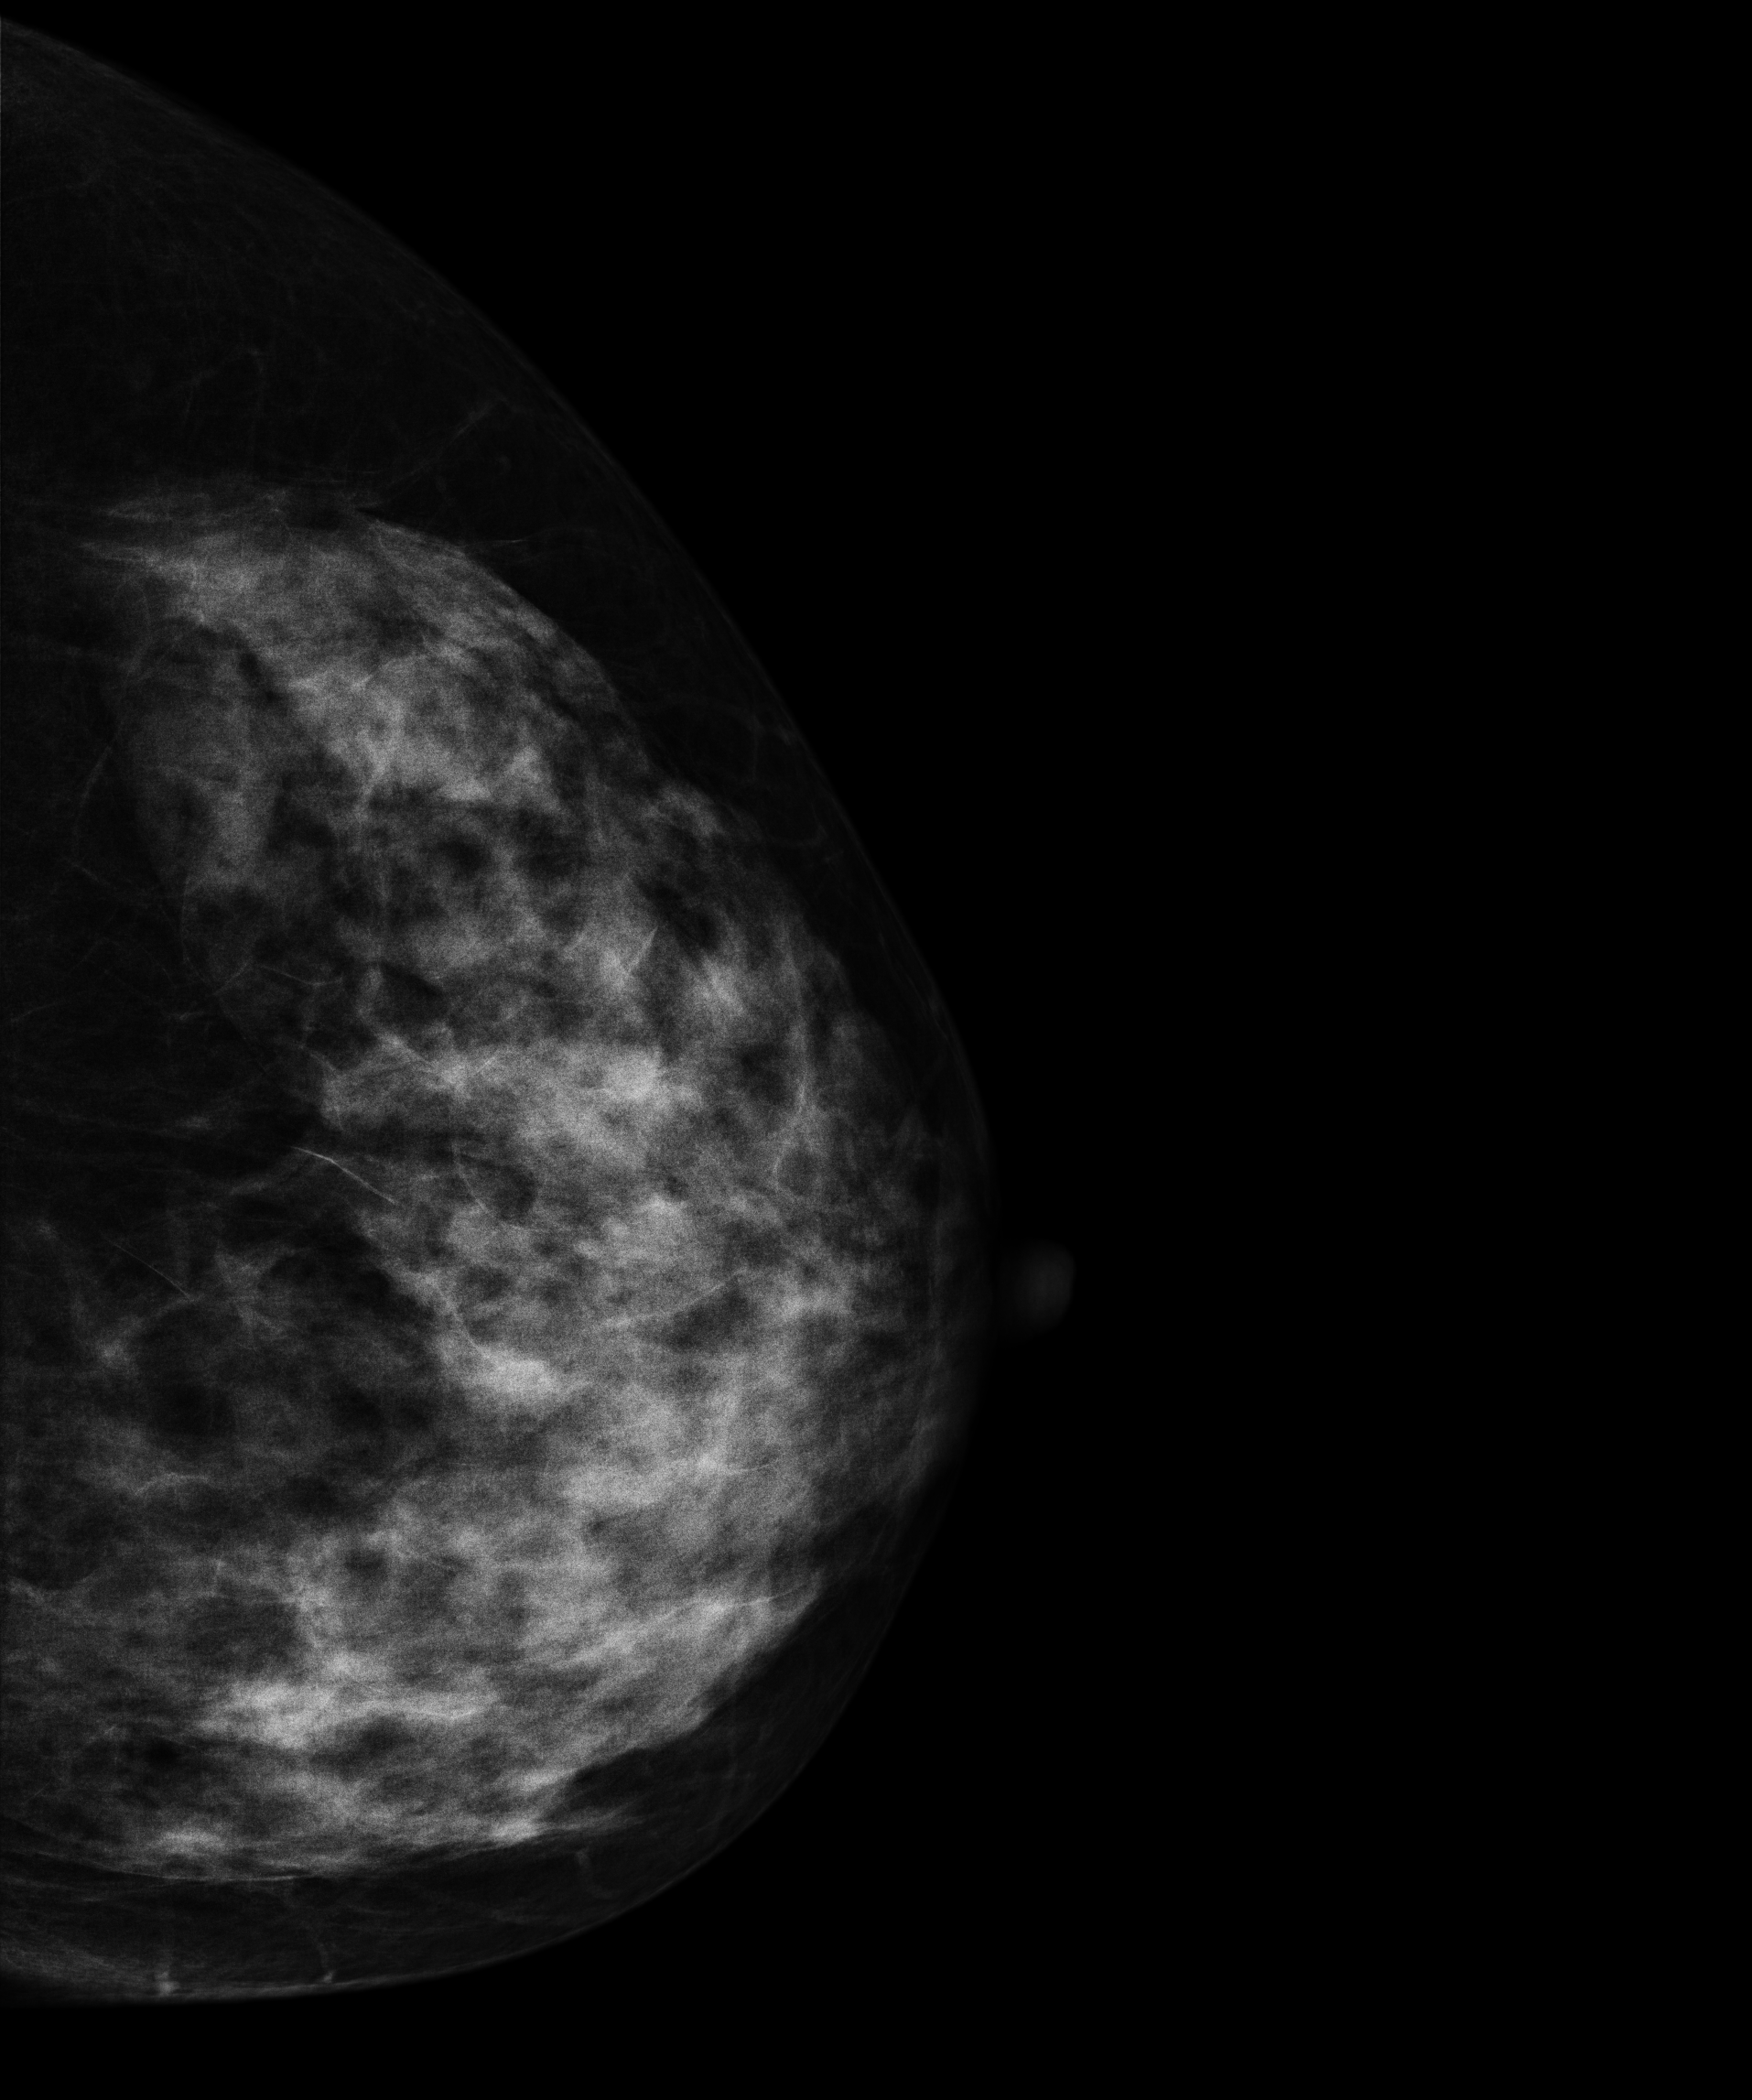
Left-breast mammogram, CC. Patient age 56.
This breast has a mass, biopsy-confirmed malignant. Molecular subtype: luminal A.